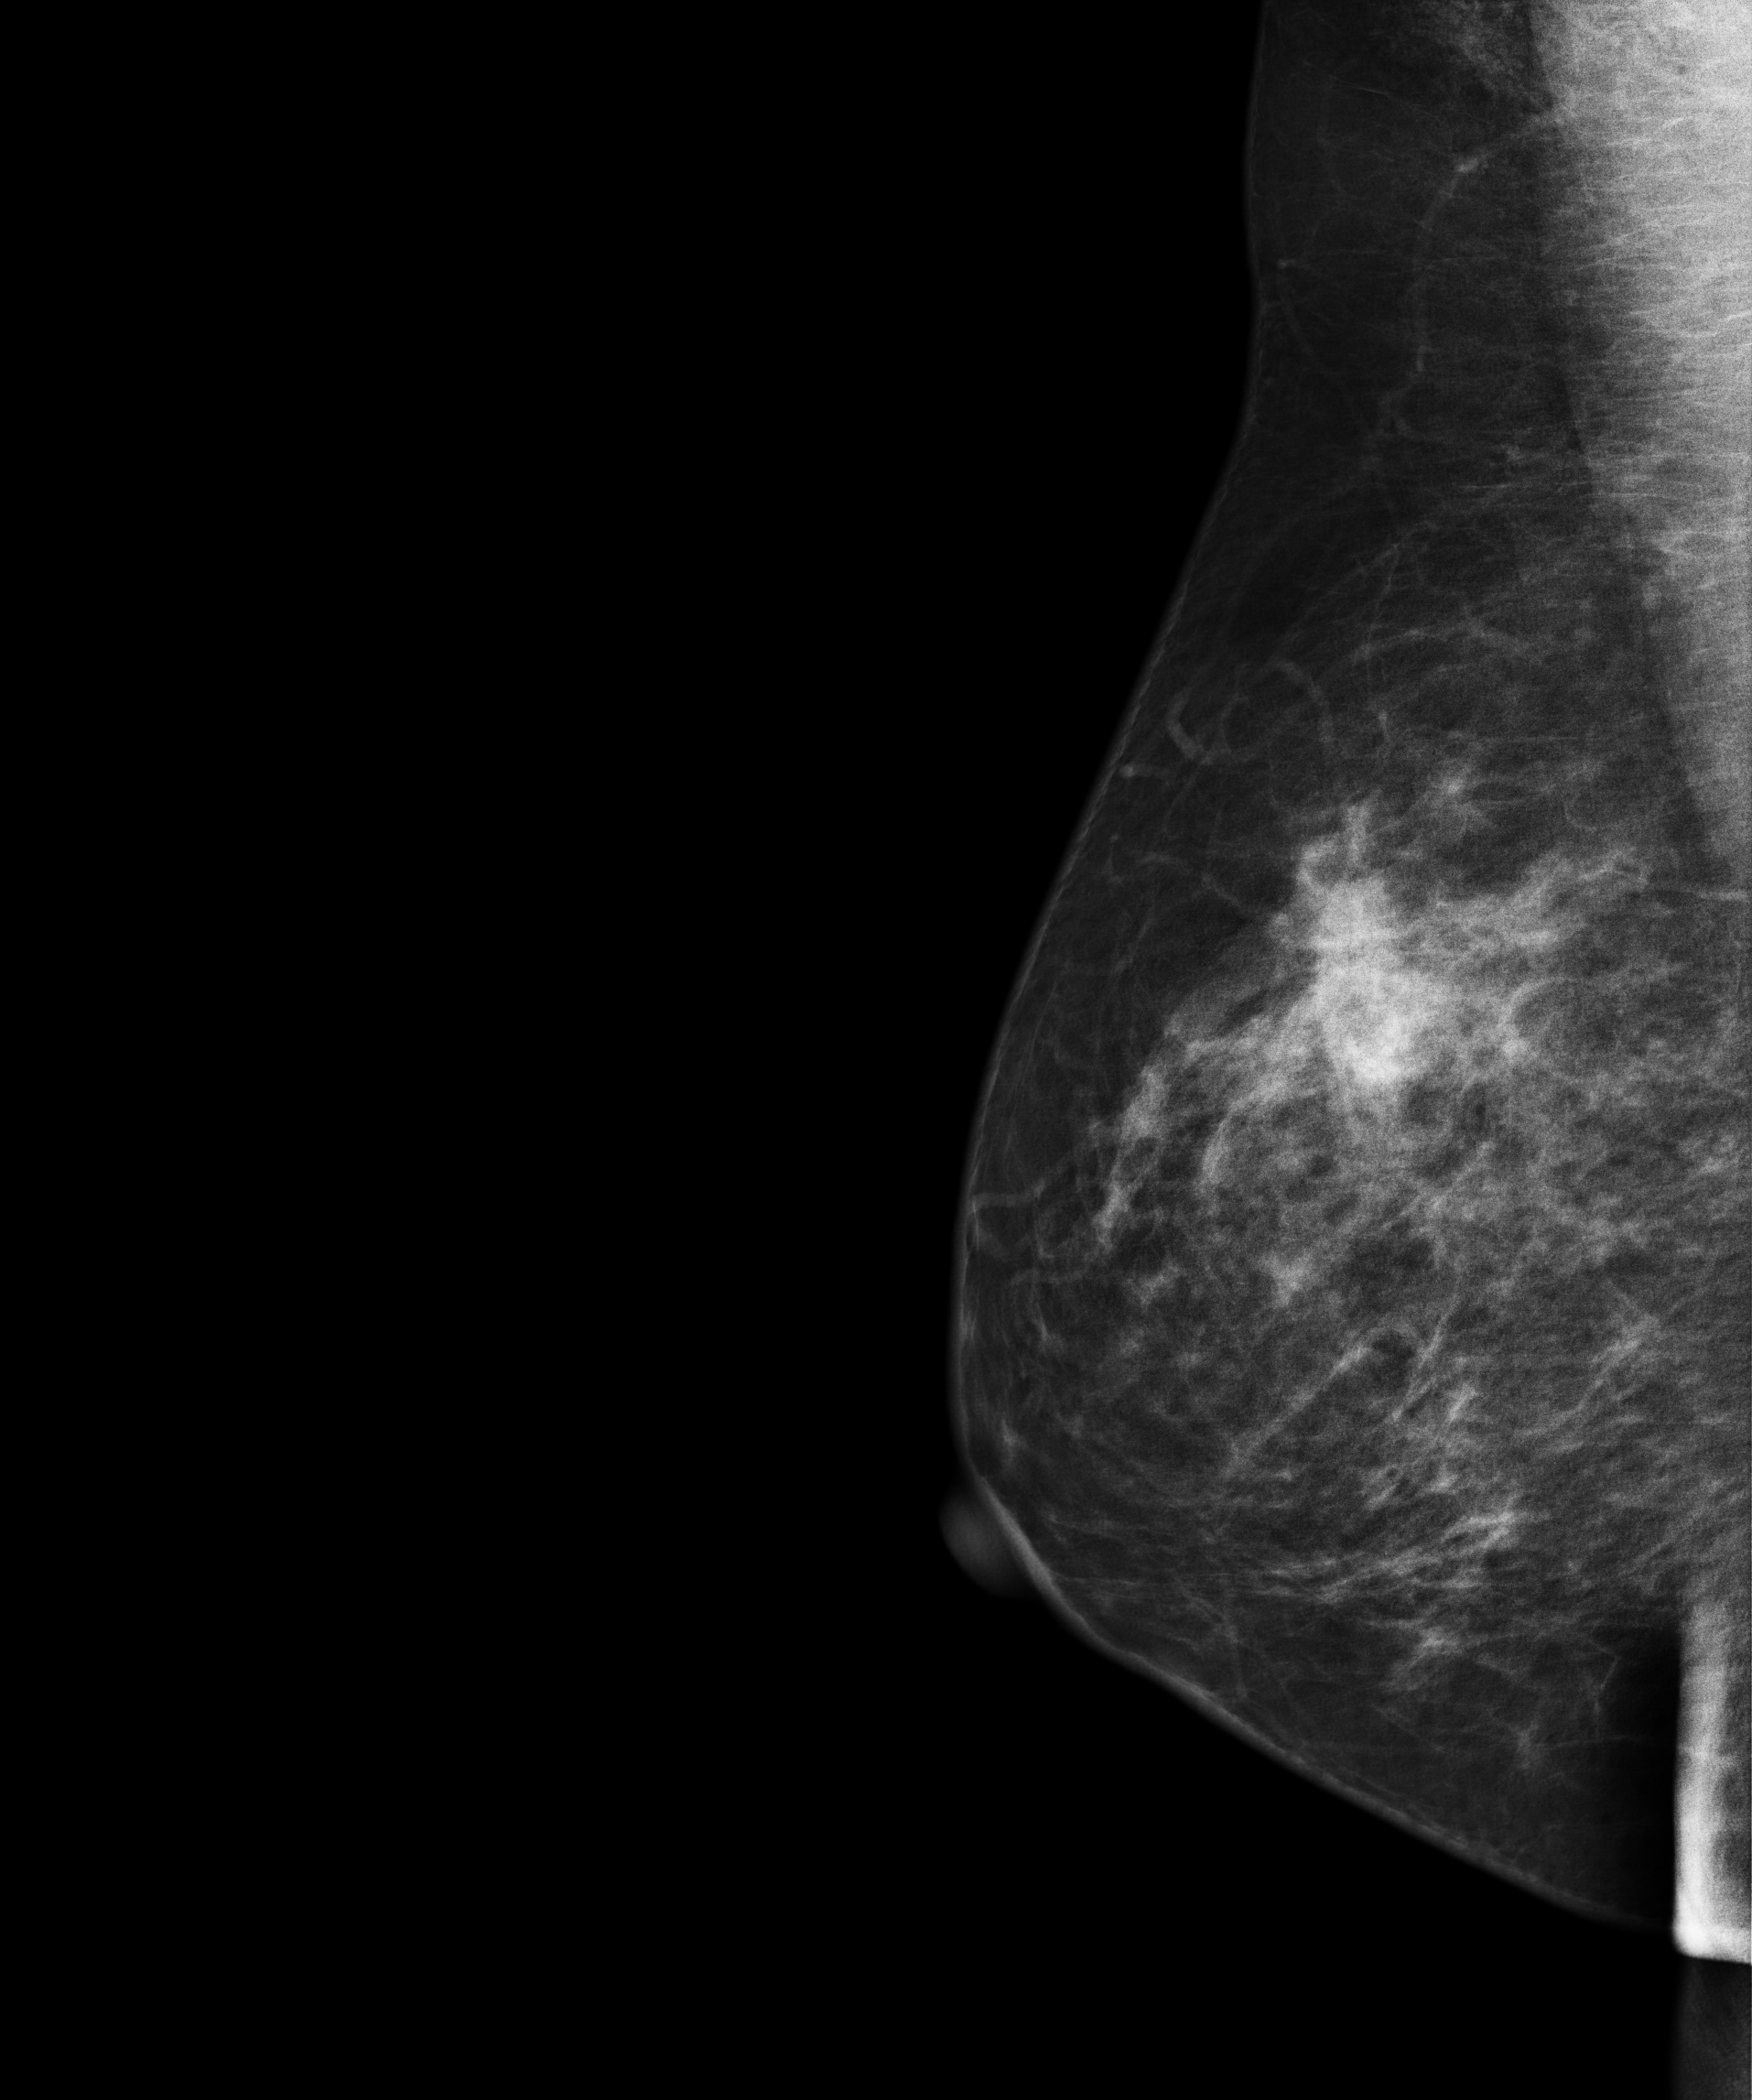
Mammogram, right breast, MLO view. 52-year-old patient.
This breast has a mass, pathology-confirmed benign.